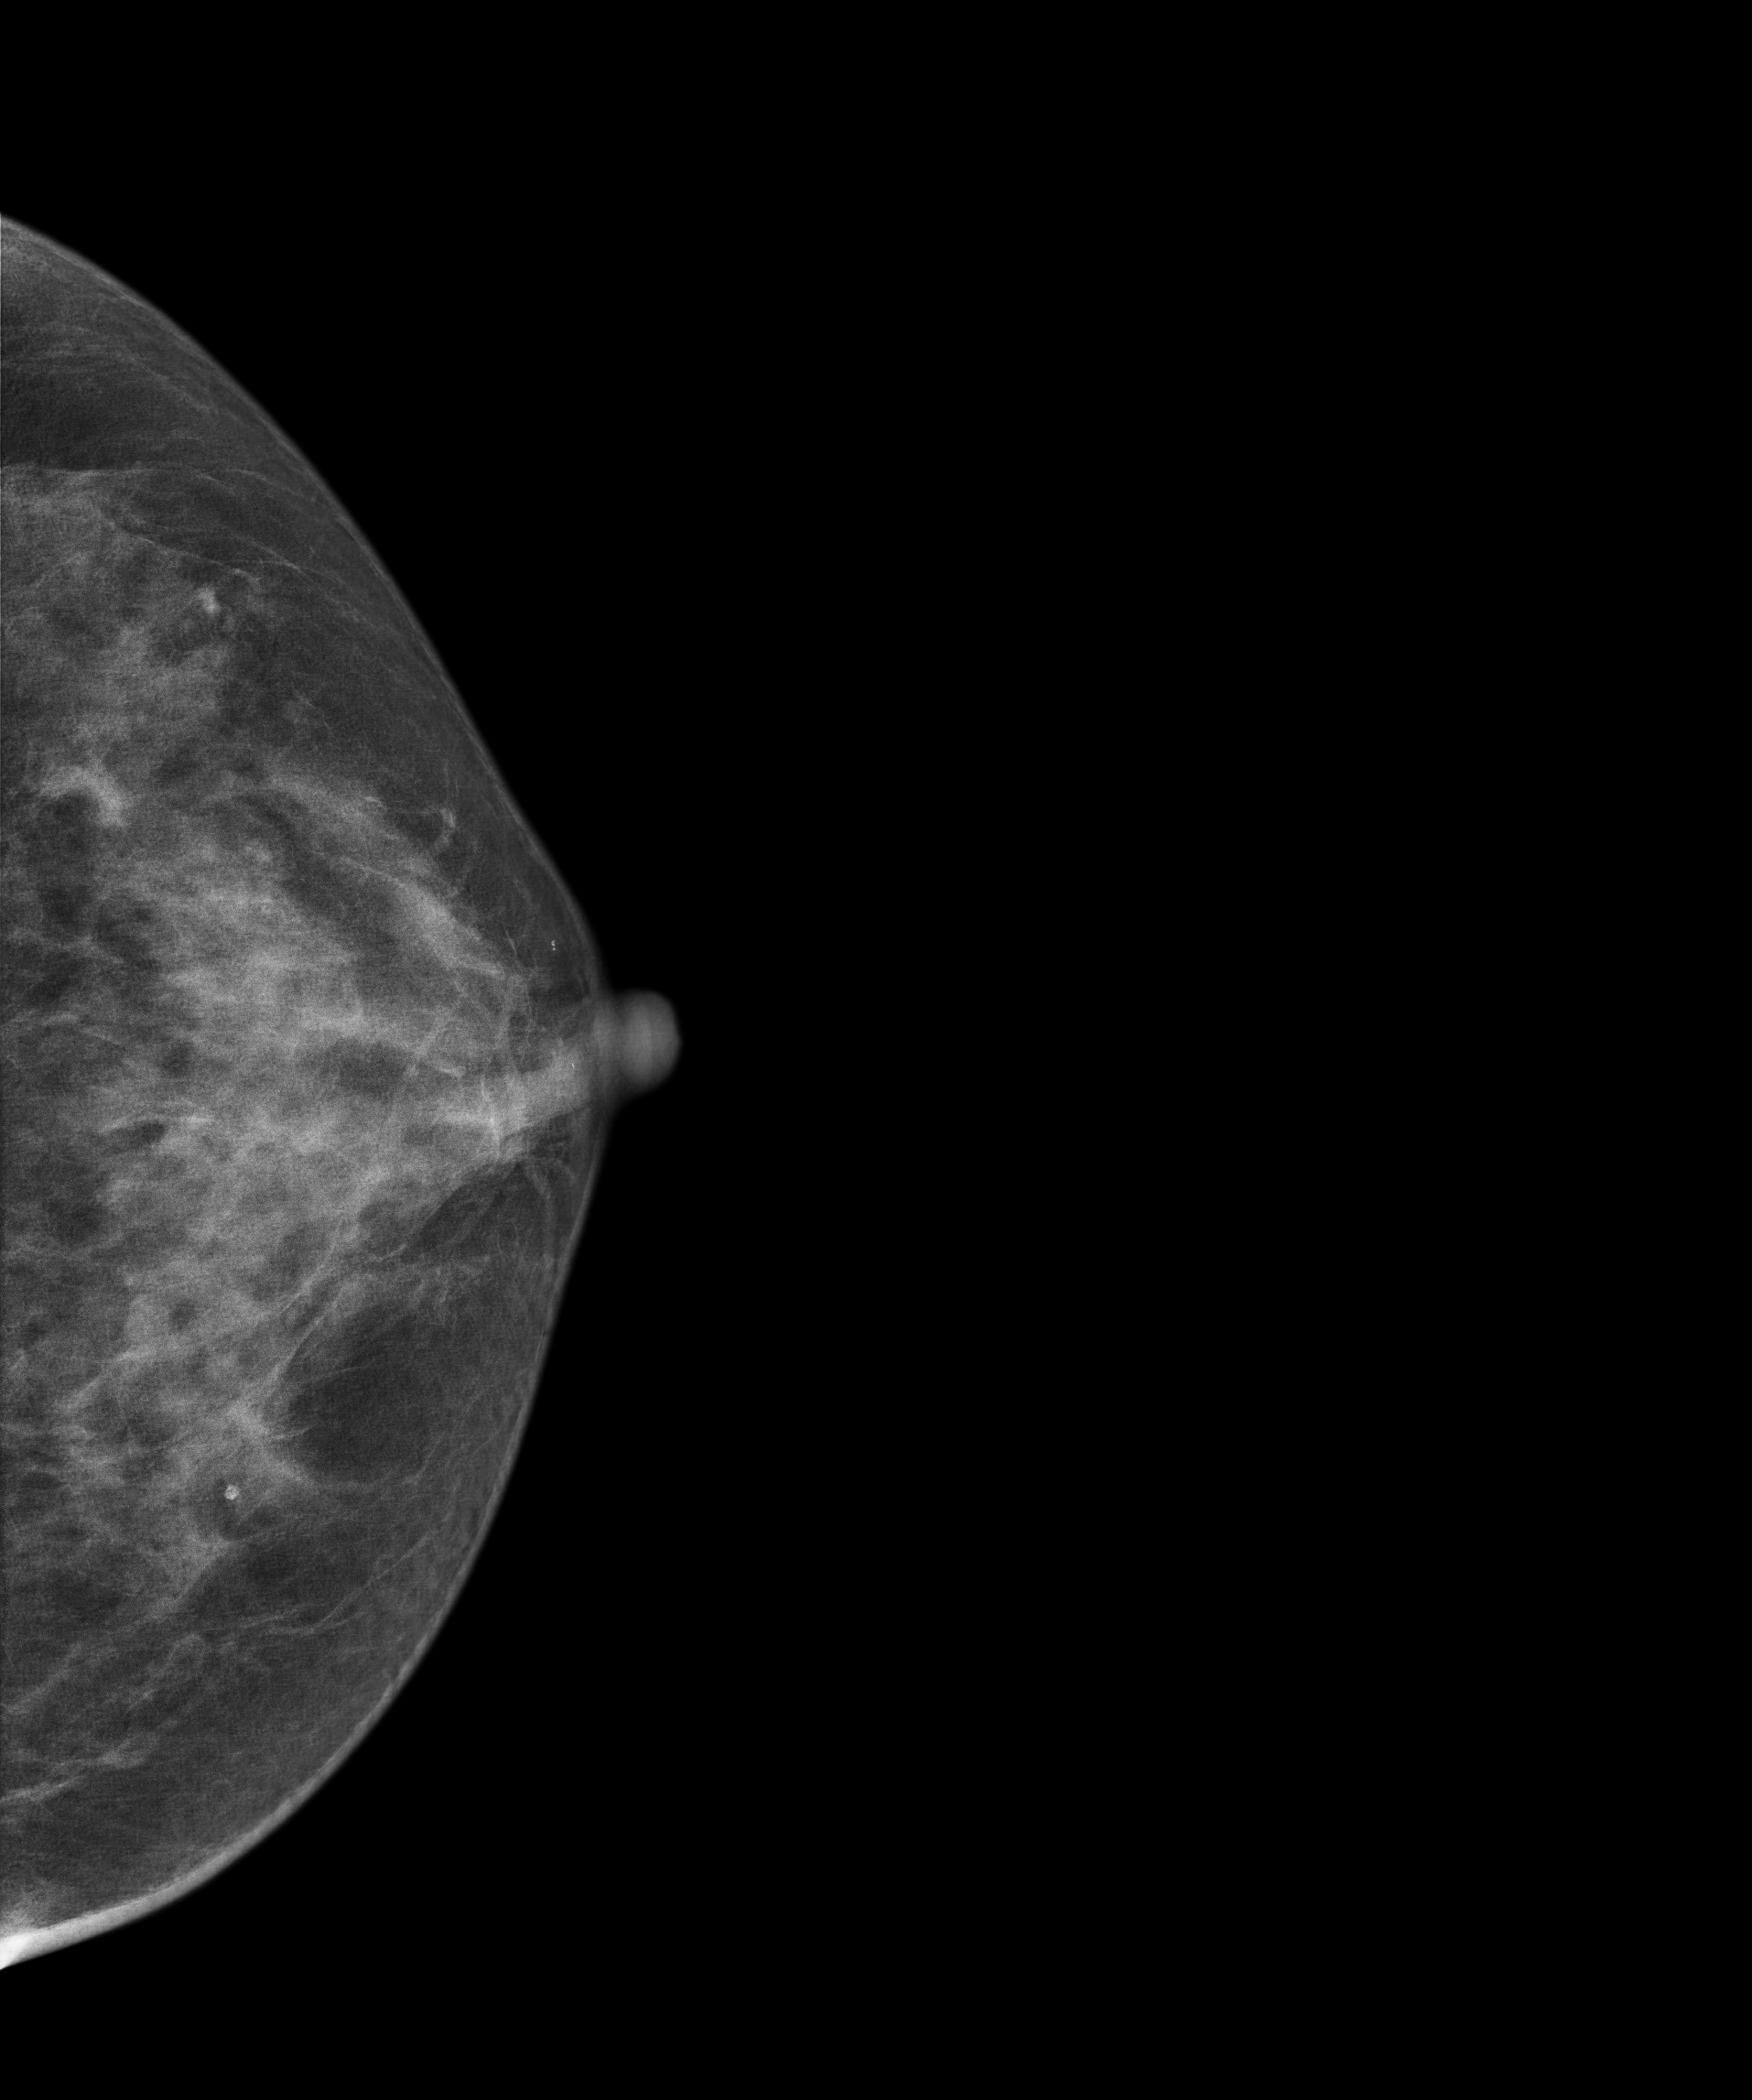
Digital mammography. Left breast, CC projection. Patient age 58.
Contralateral breast — no documented abnormality on this side.